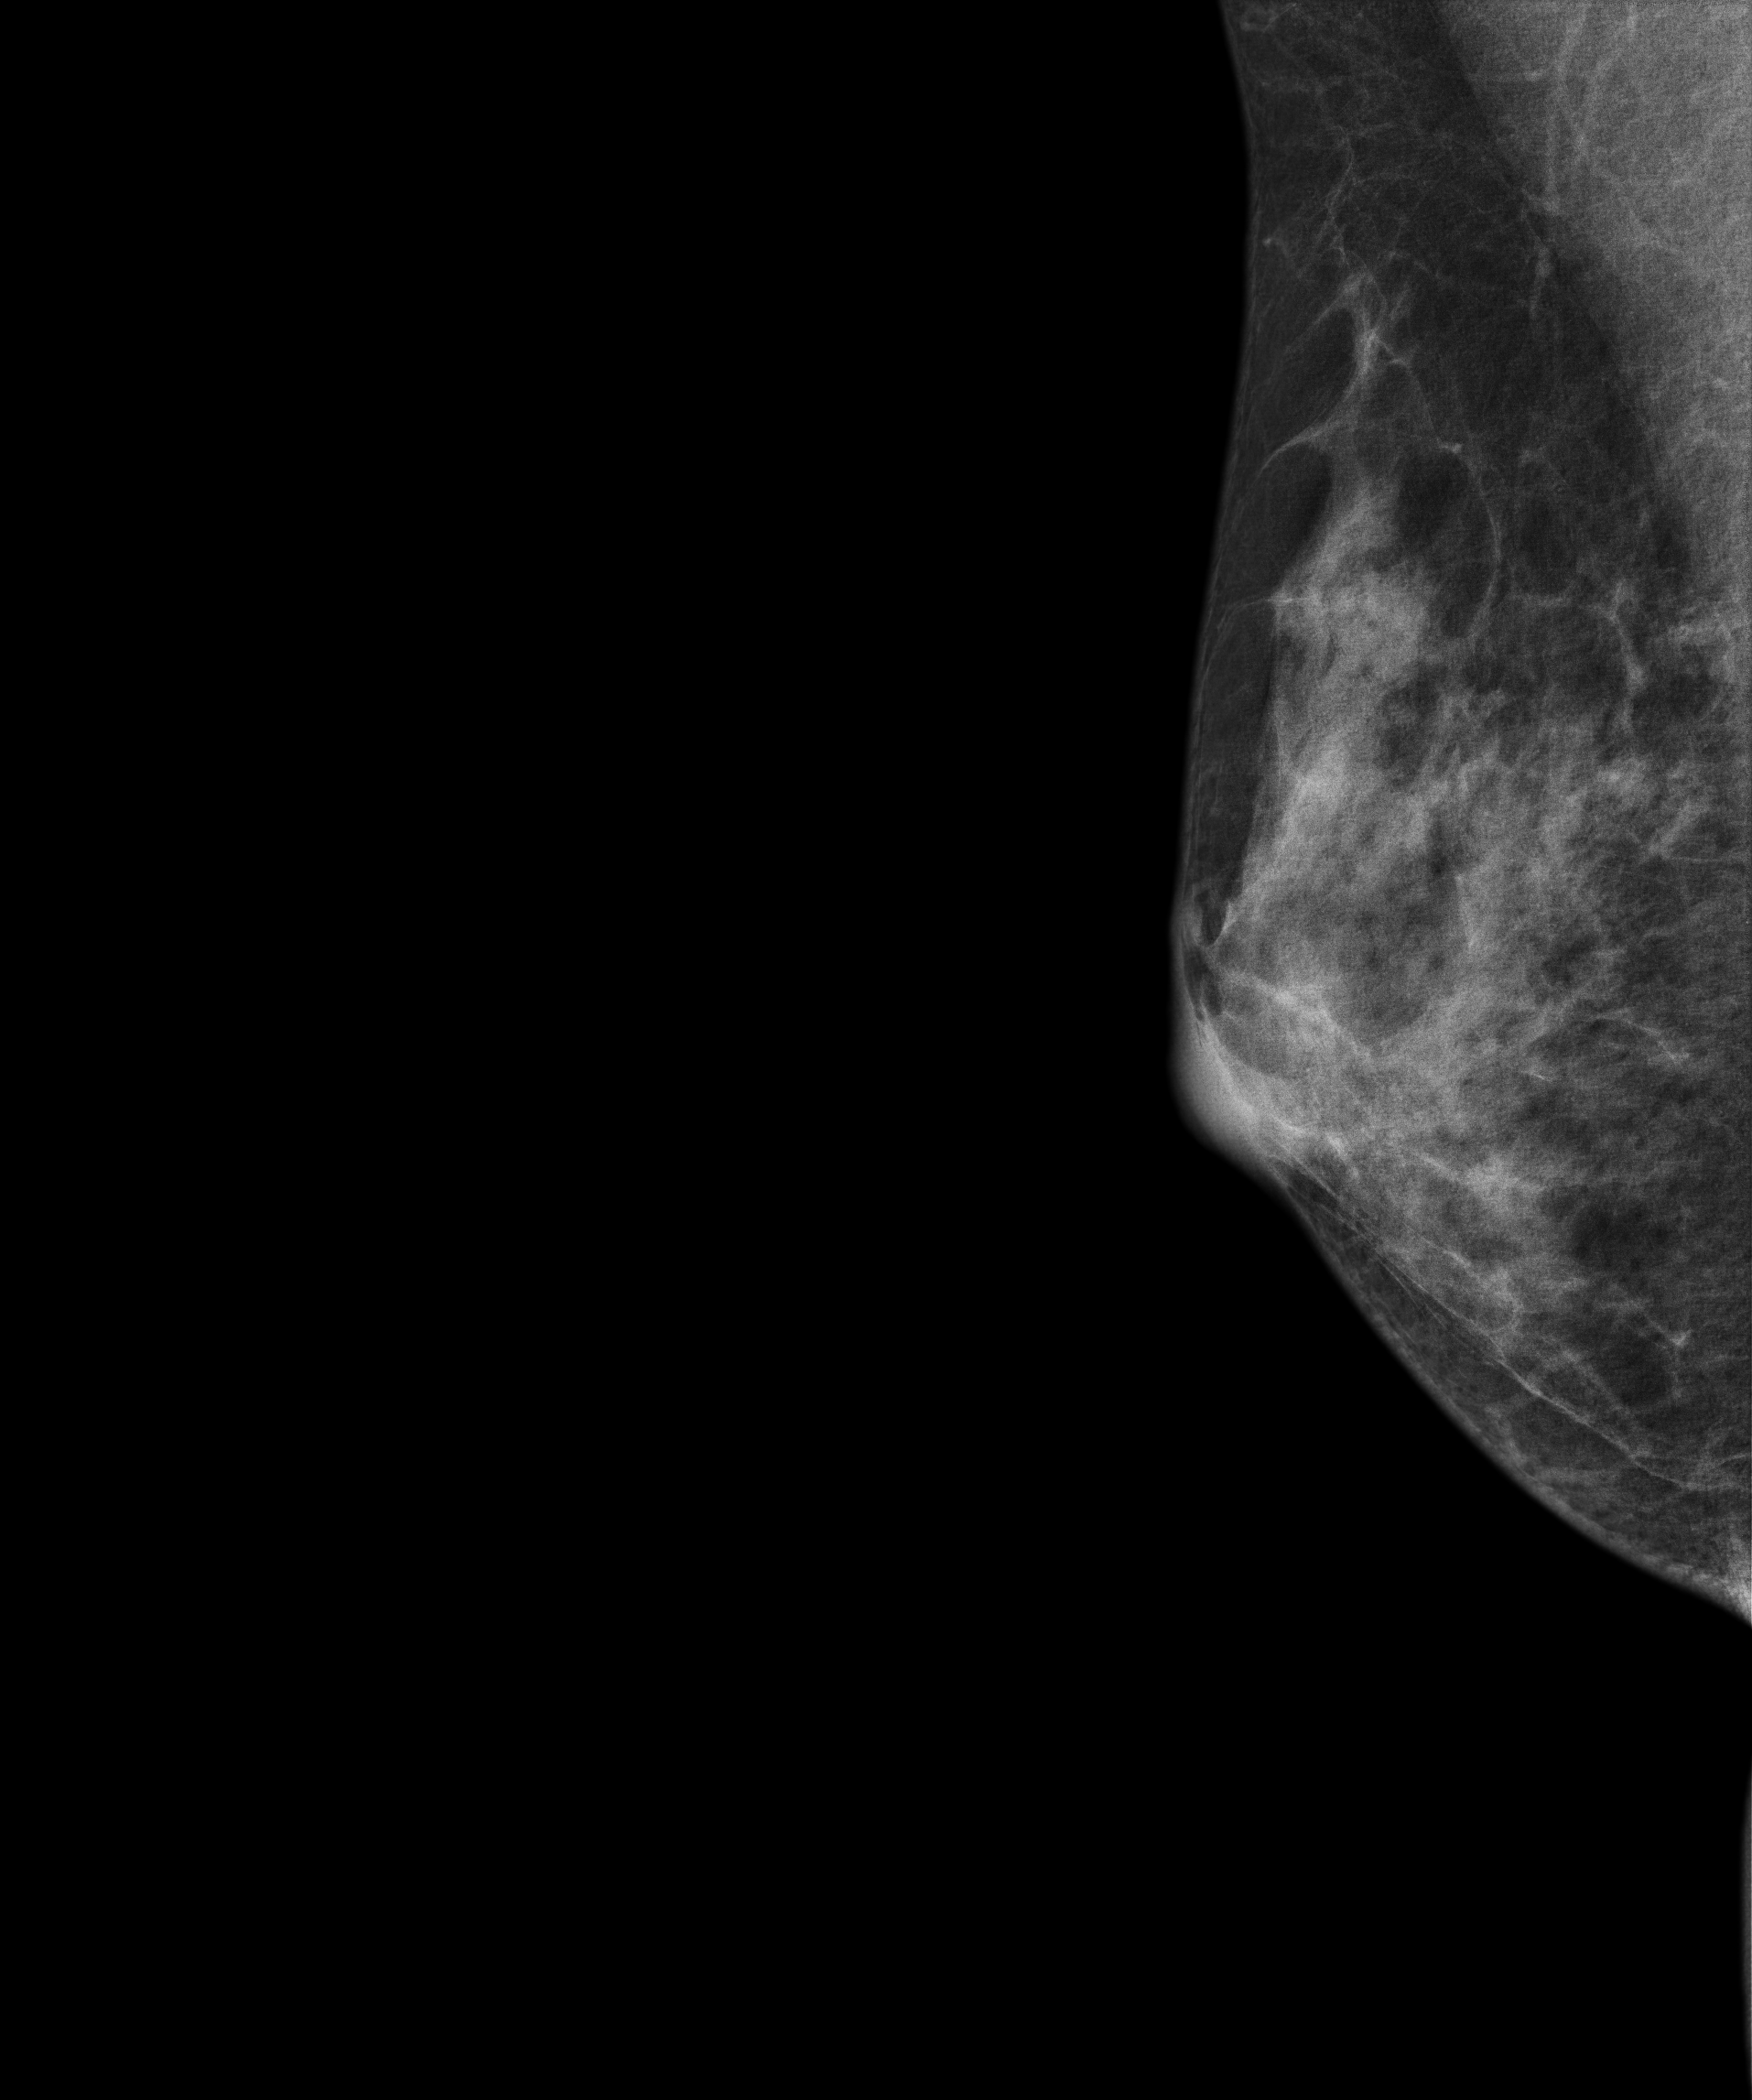
Mammogram, right breast, MLO view. 43 y/o patient.
Contralateral breast — no documented abnormality on this side.